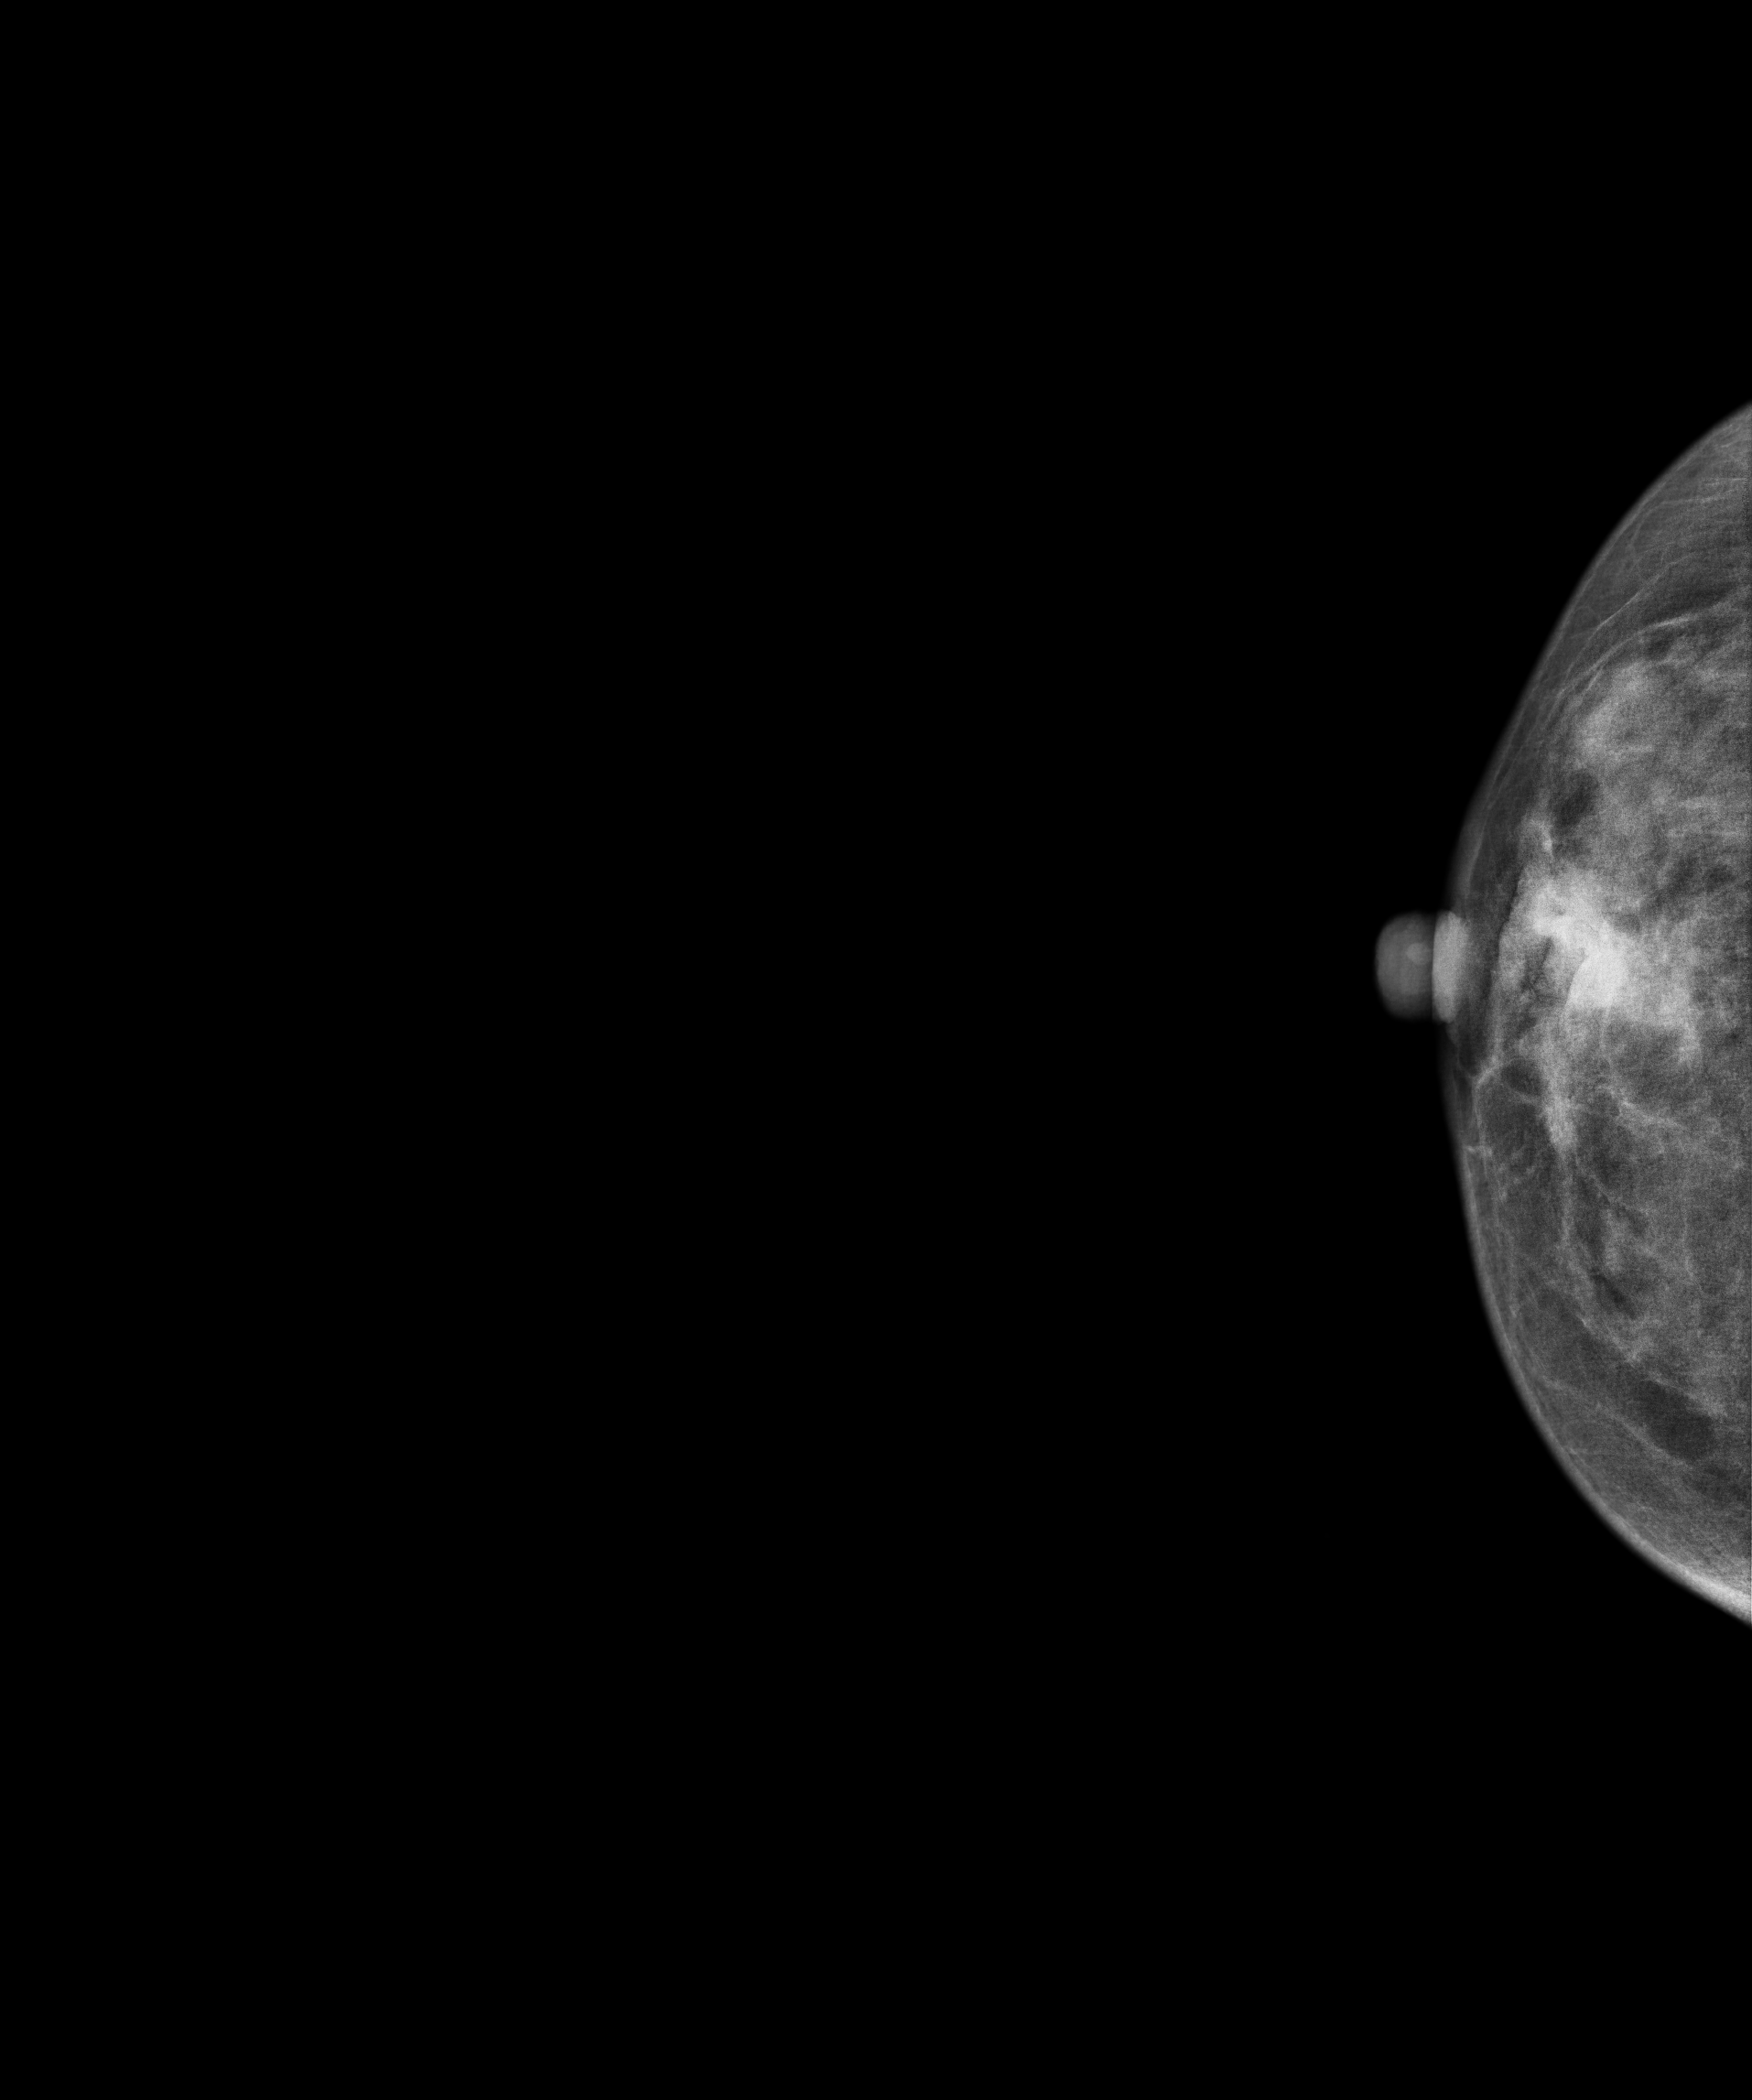
Mammogram — right CC. 48-year-old patient.
This breast has a mass, histologically confirmed malignant. Molecular subtype: luminal A.